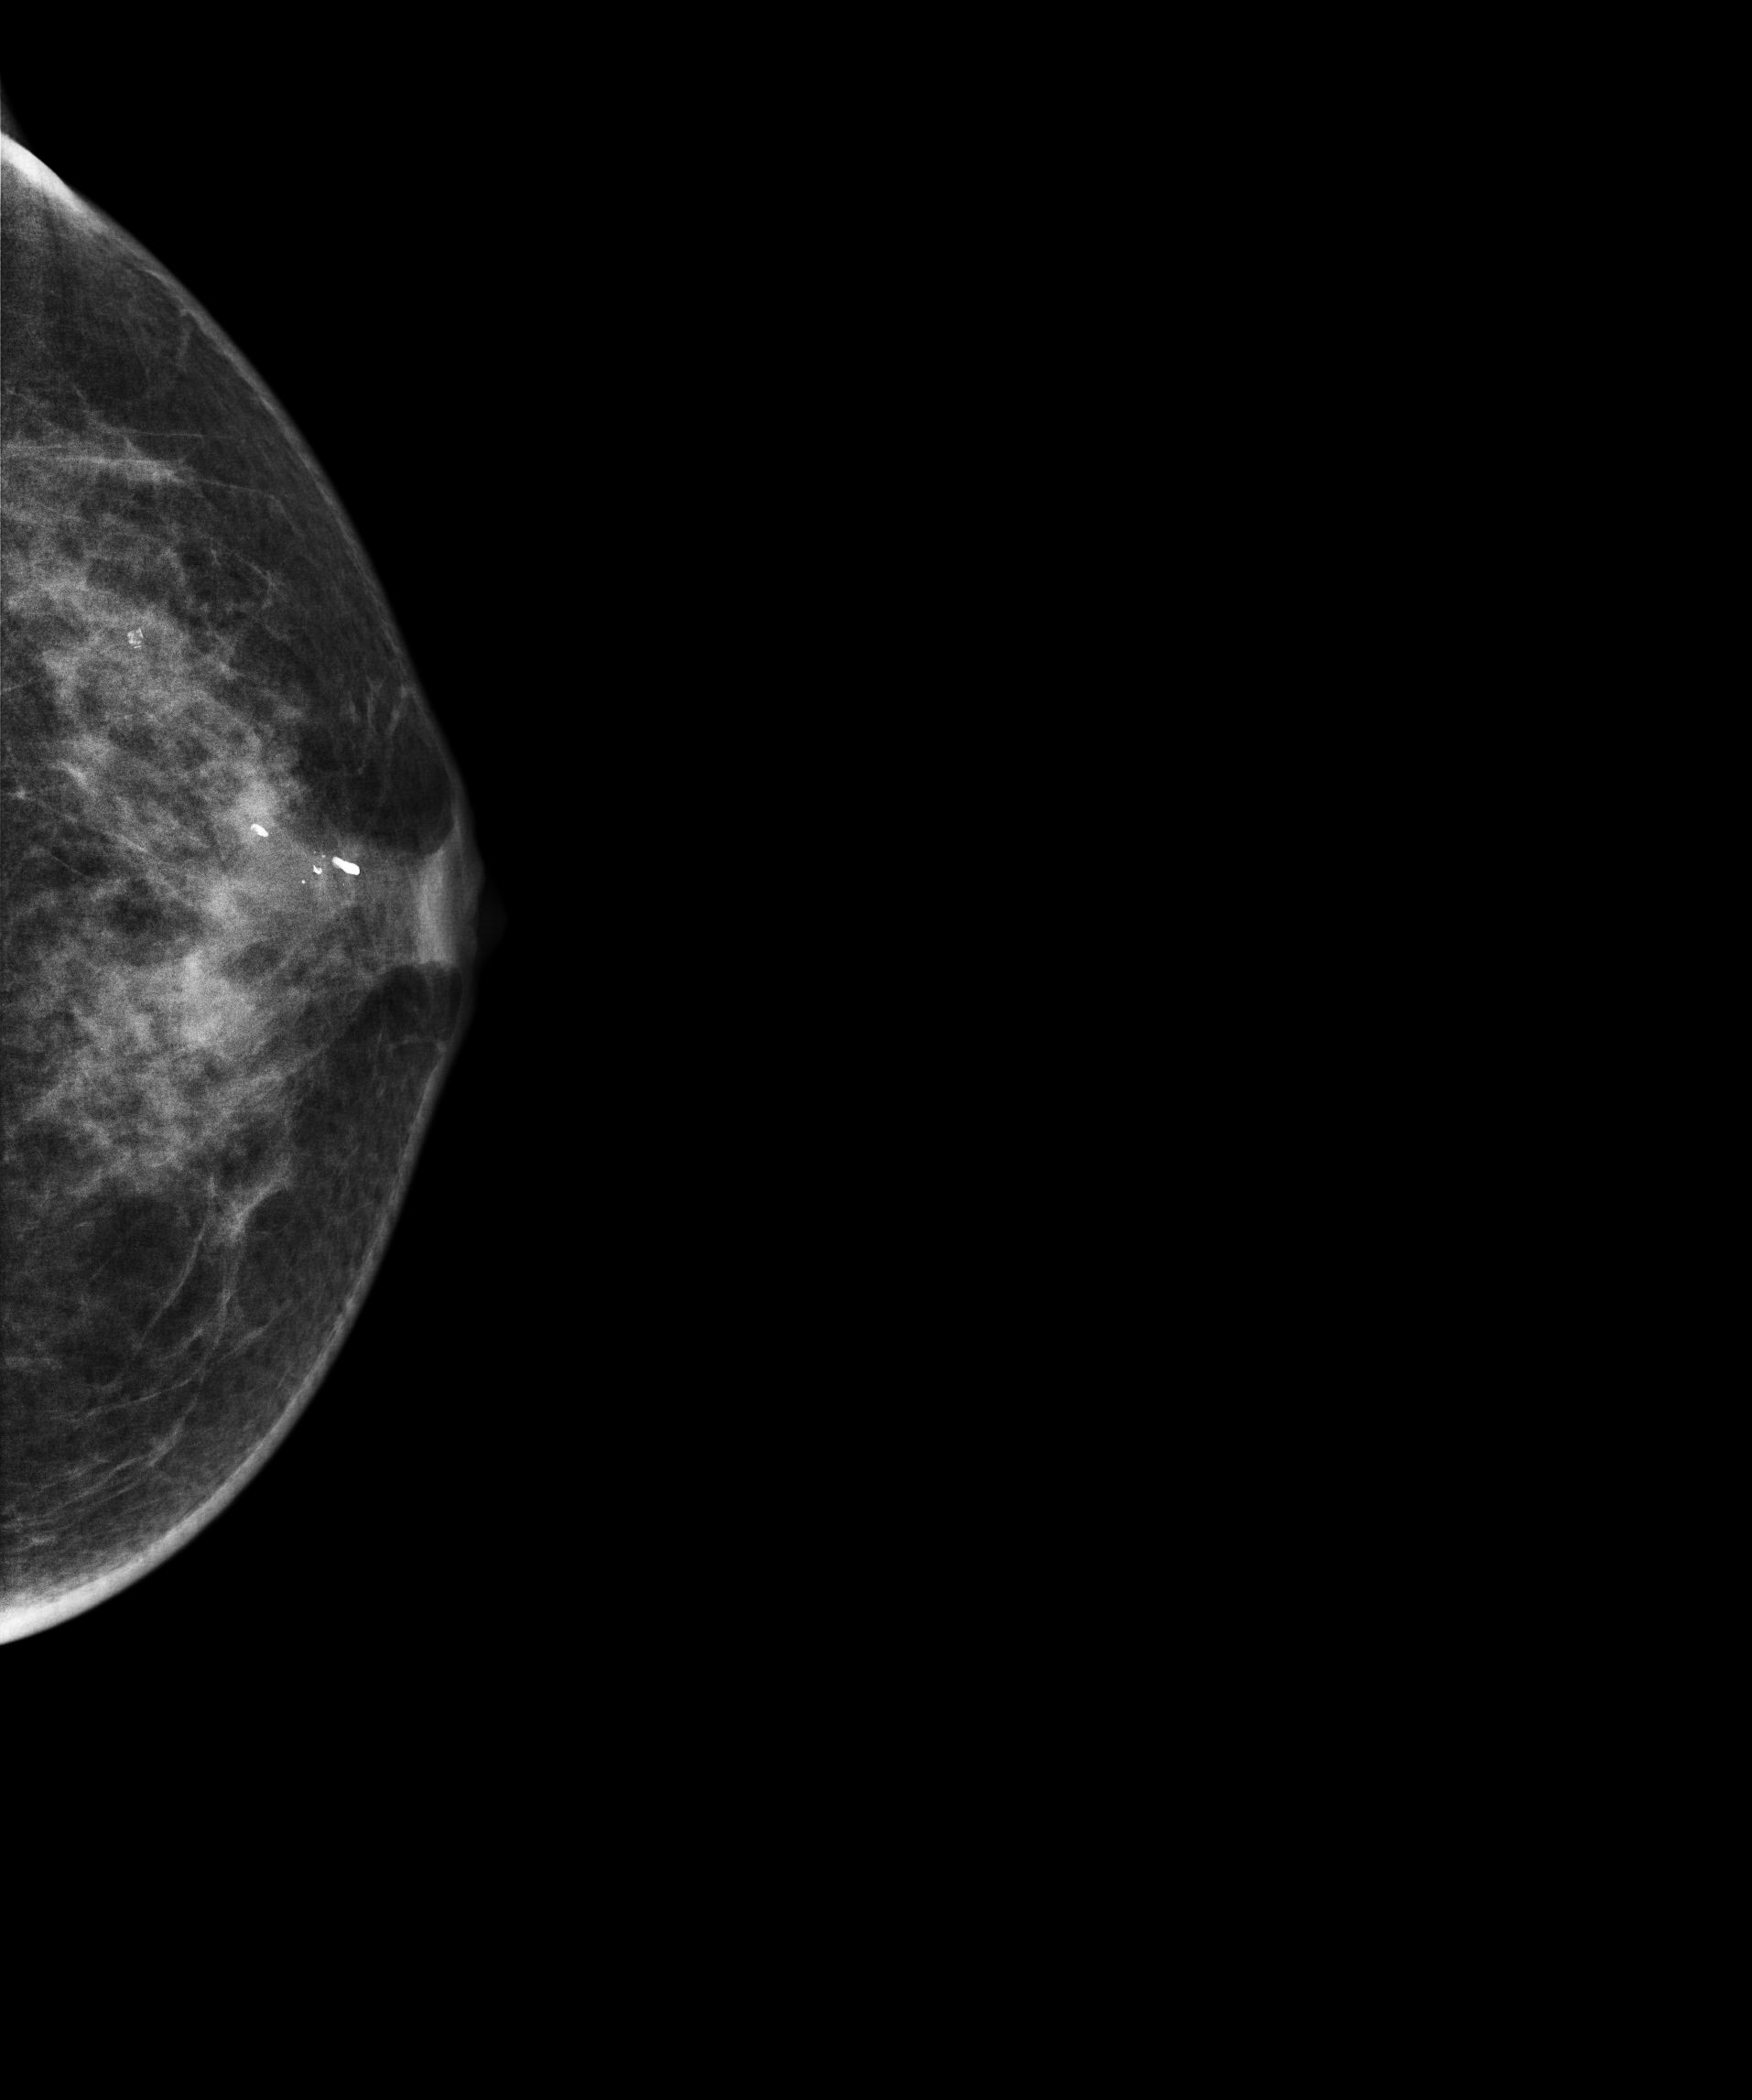
CC mammogram of the left breast. 53-year-old patient.
Contralateral breast — no documented abnormality on this side.